MLO mammogram of the left breast. 56 y/o patient.
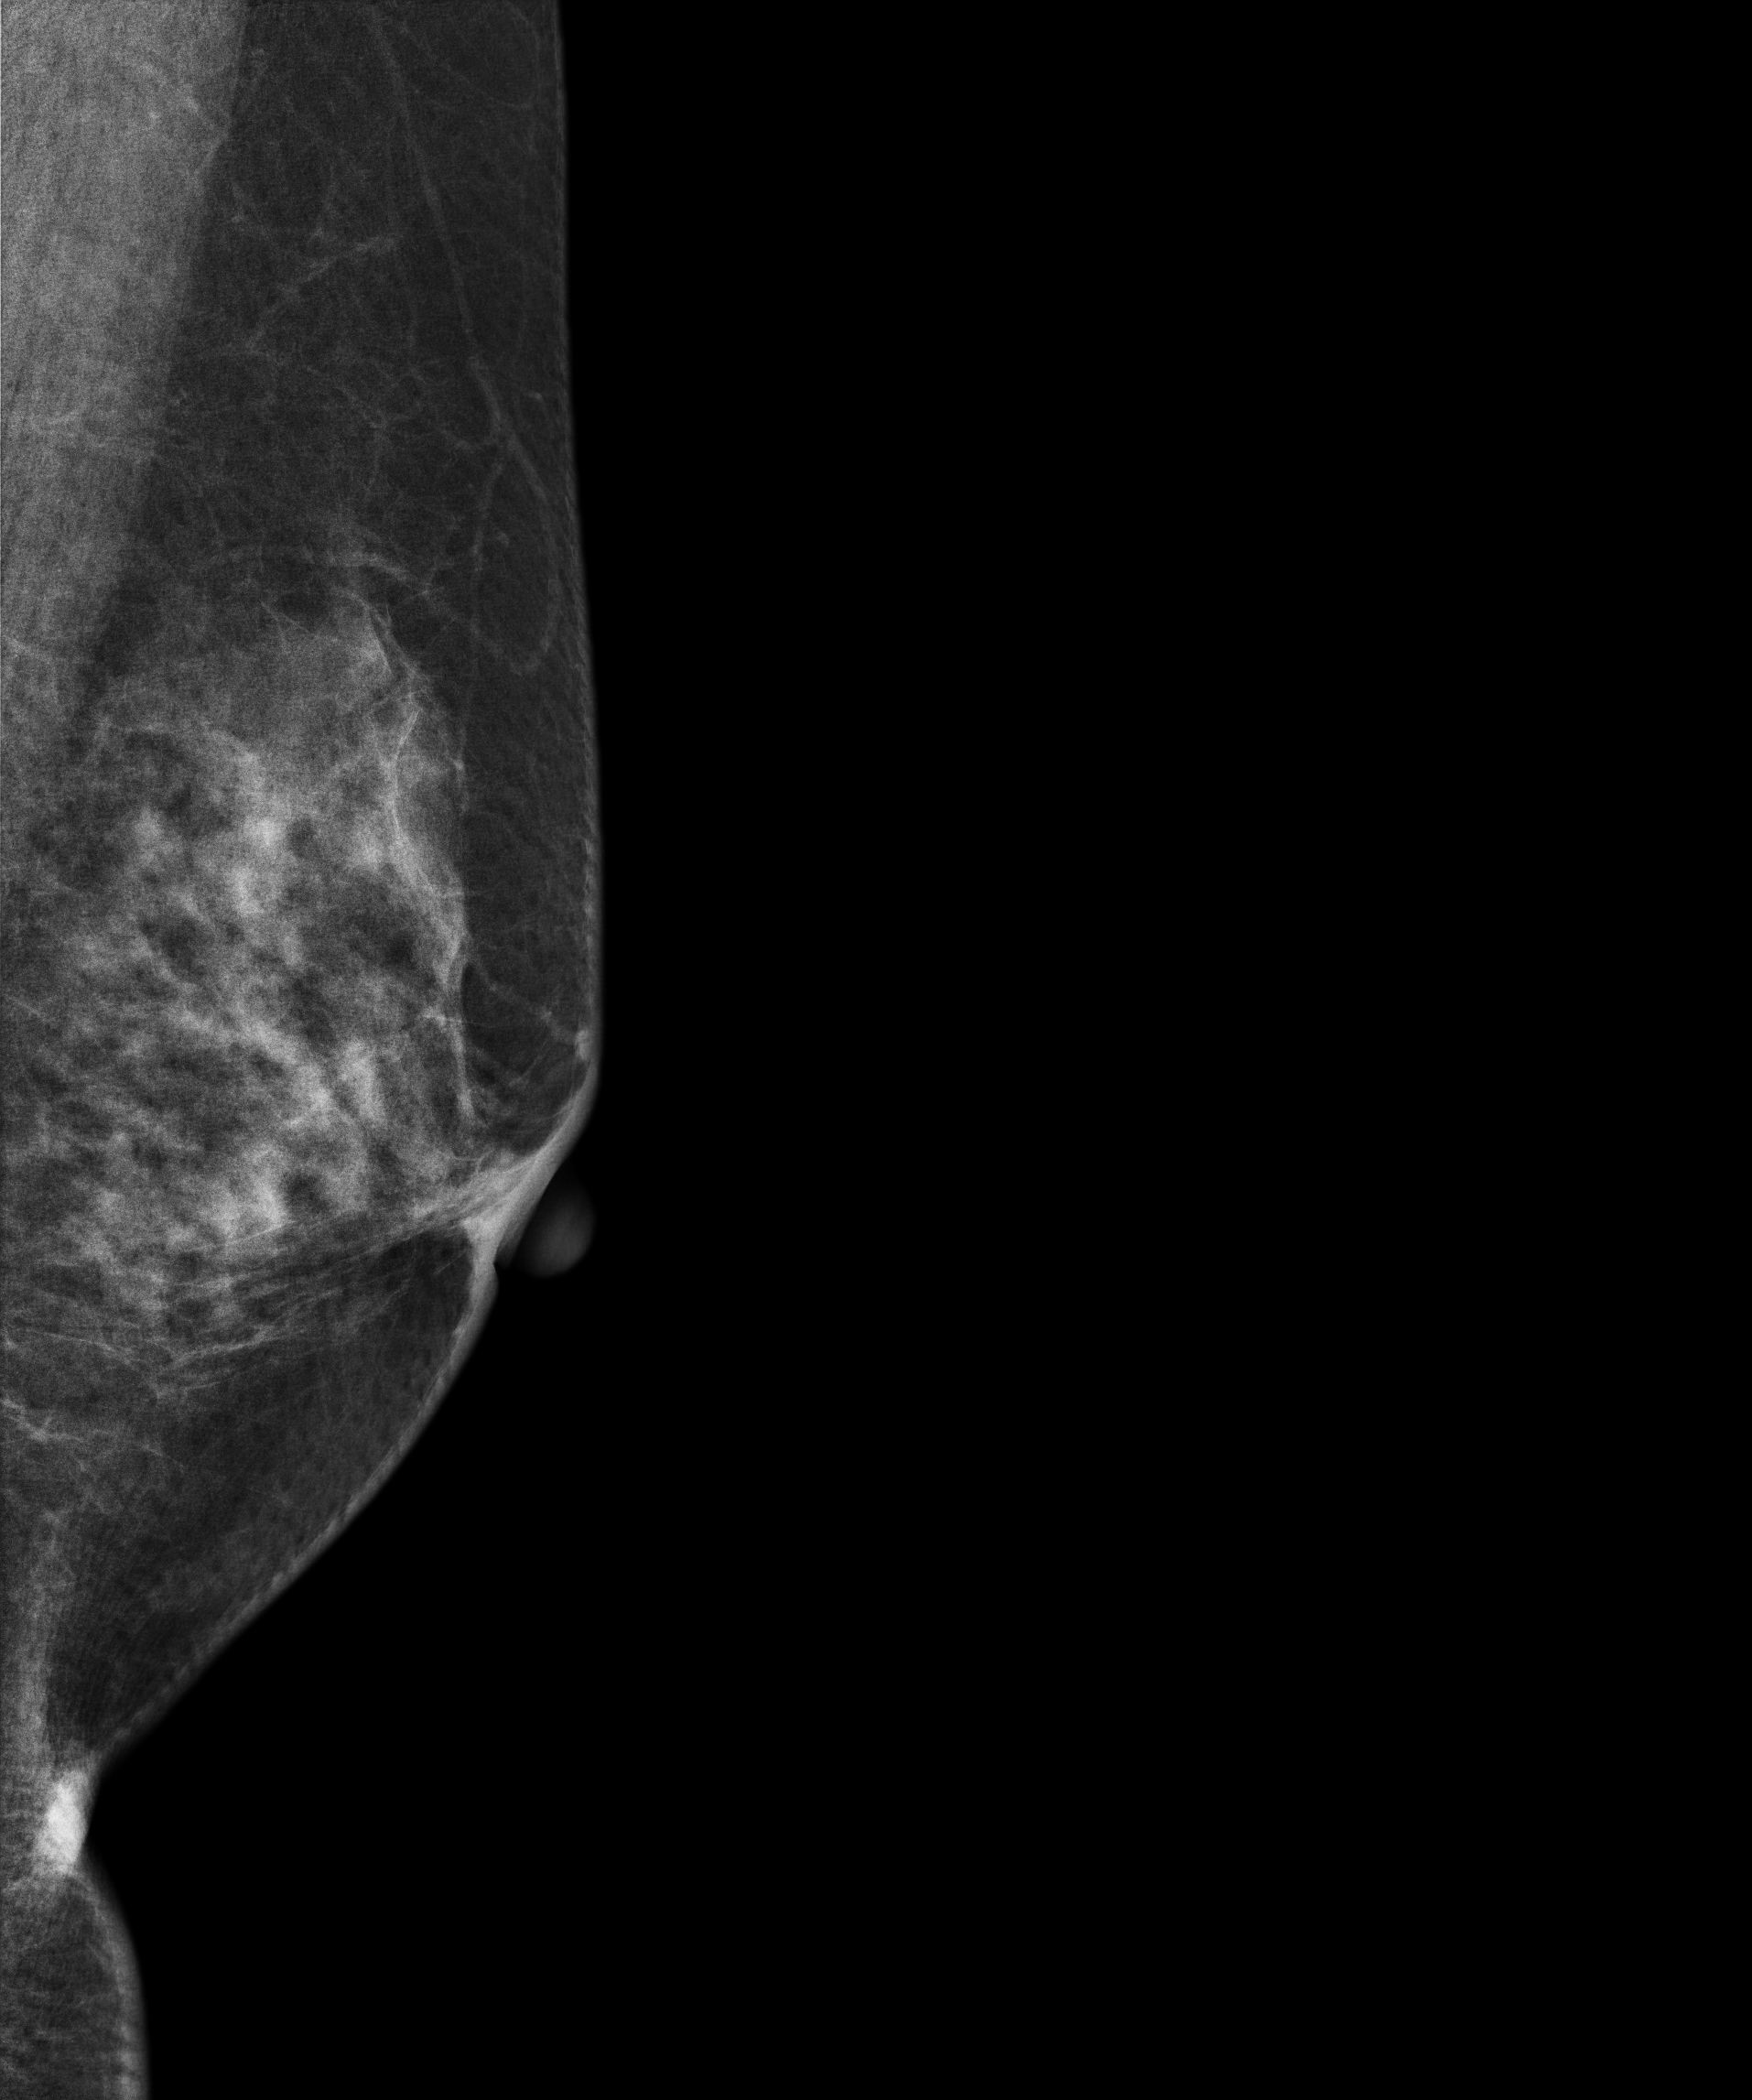
Contralateral breast — no documented abnormality on this side.